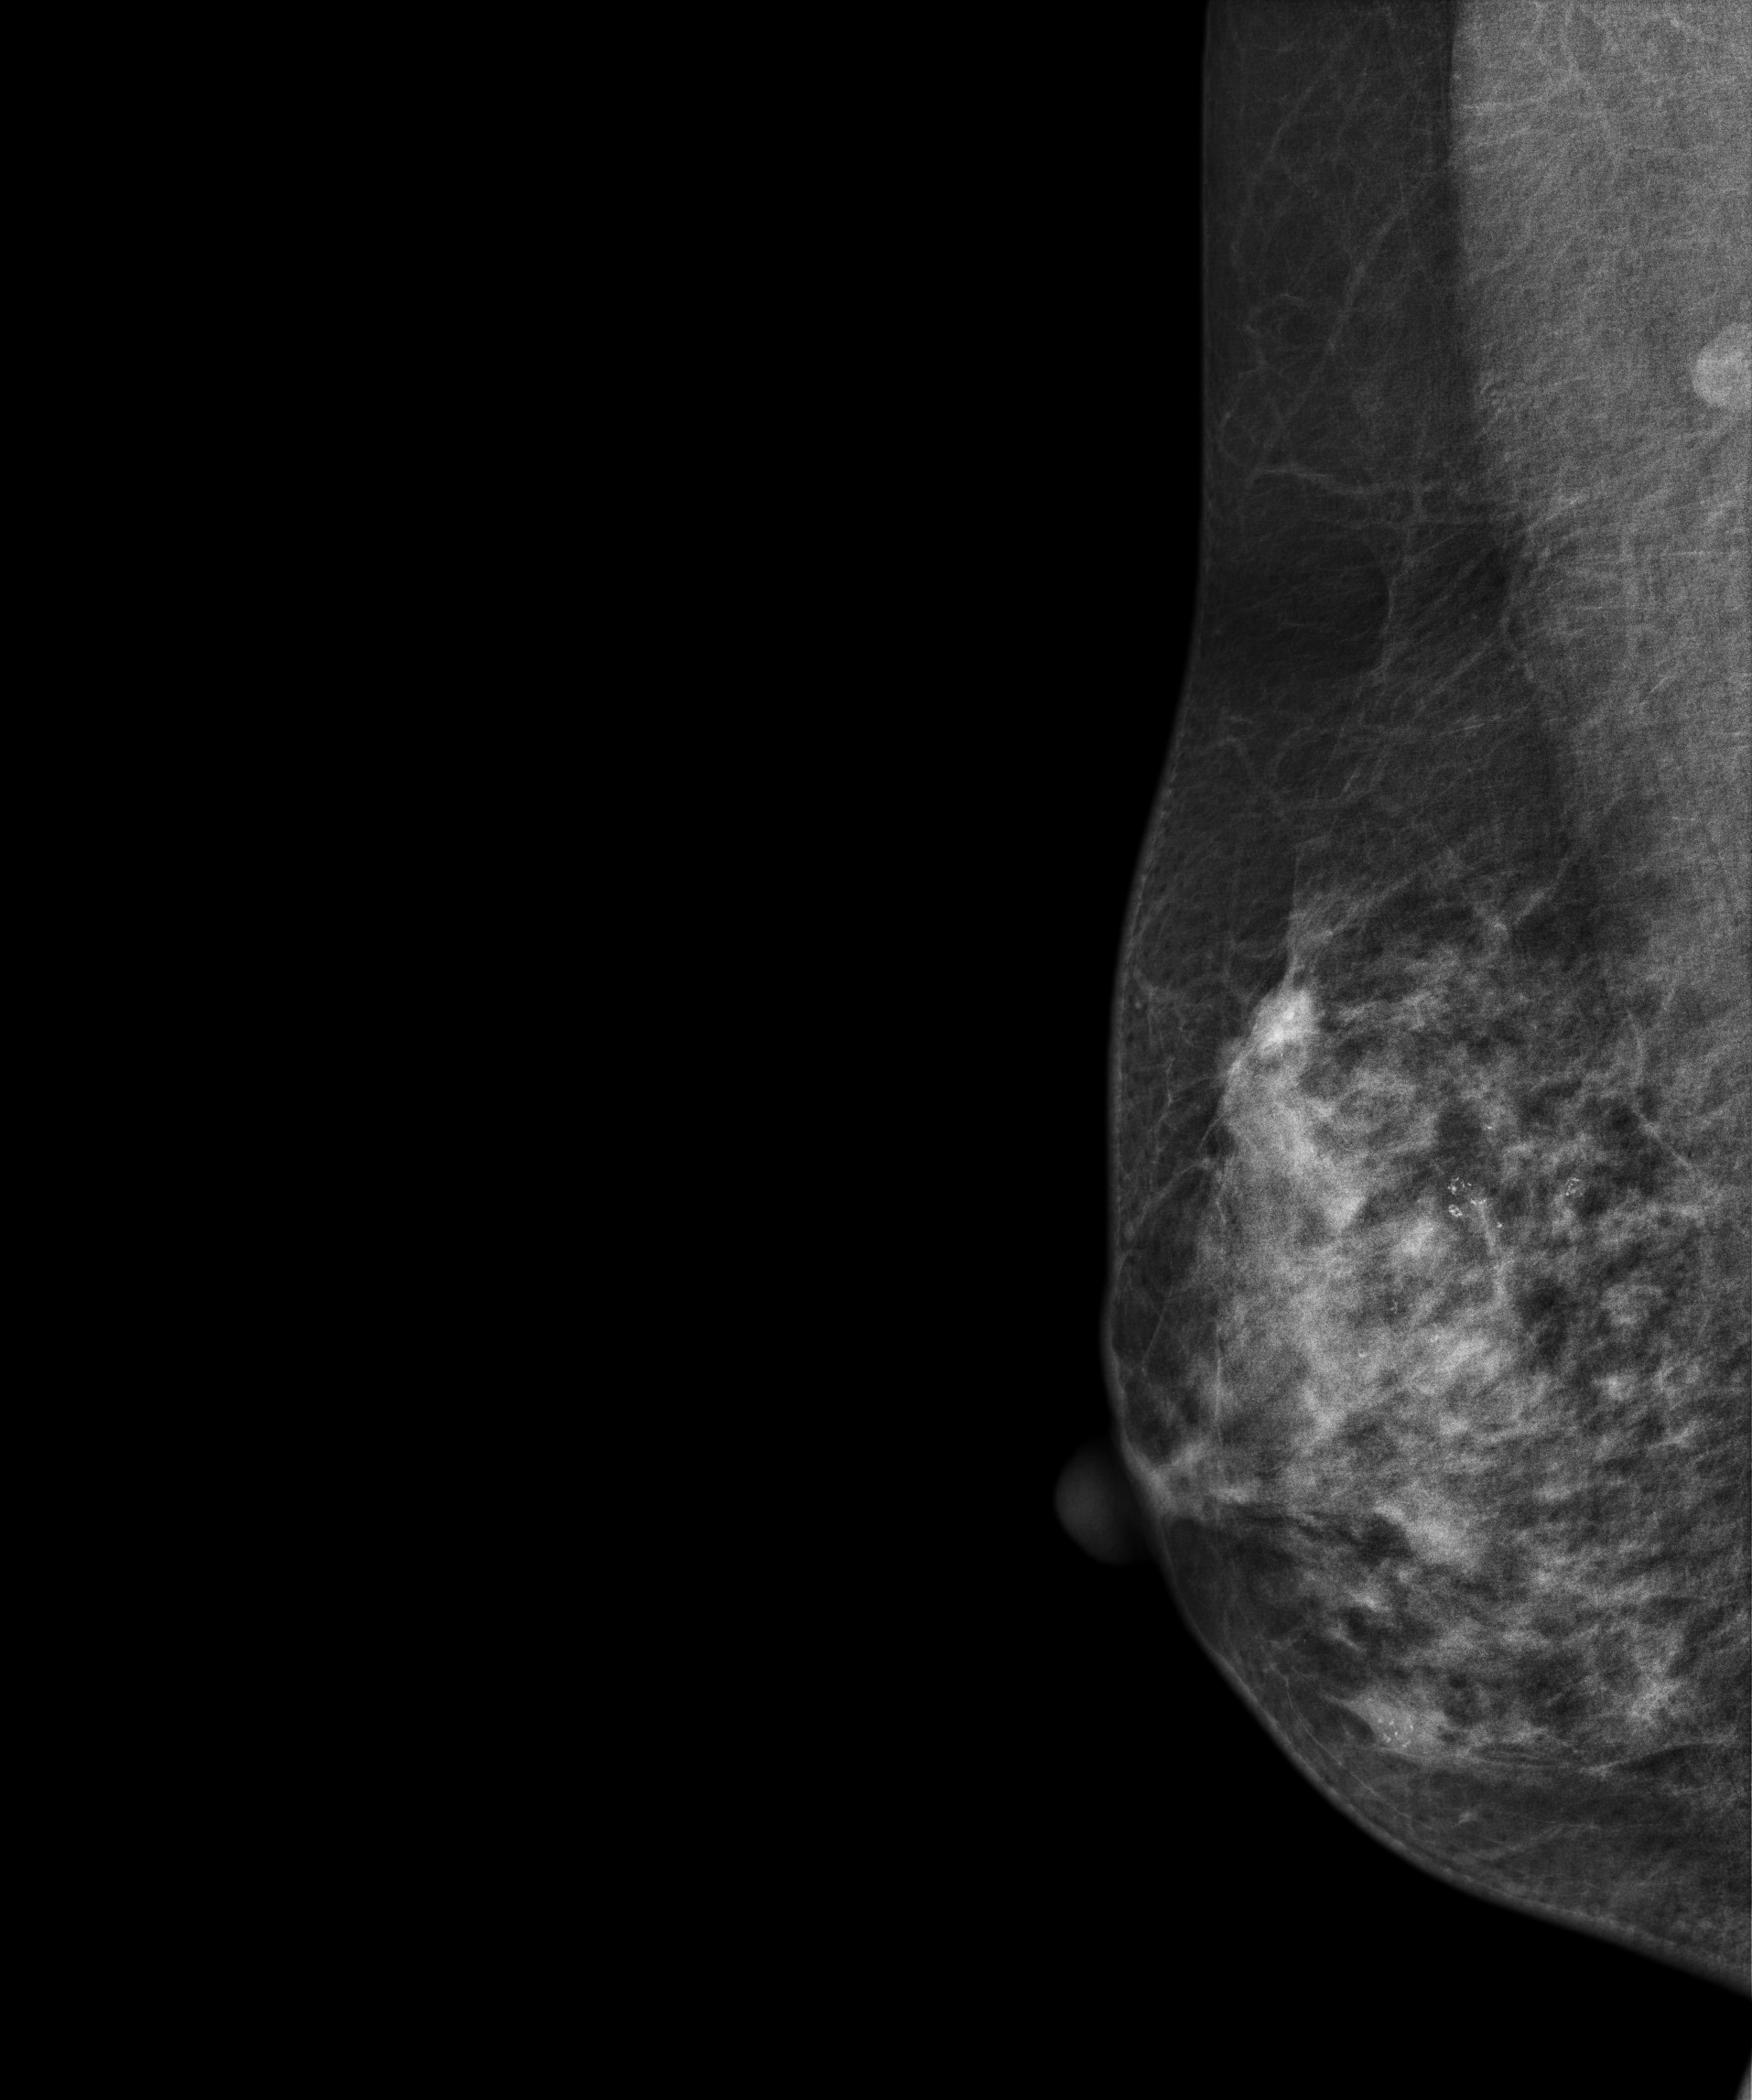
Mammogram — right MLO. 56 y/o patient.
This breast has calcifications, histologically confirmed malignant. Molecular subtype: HER2-enriched.